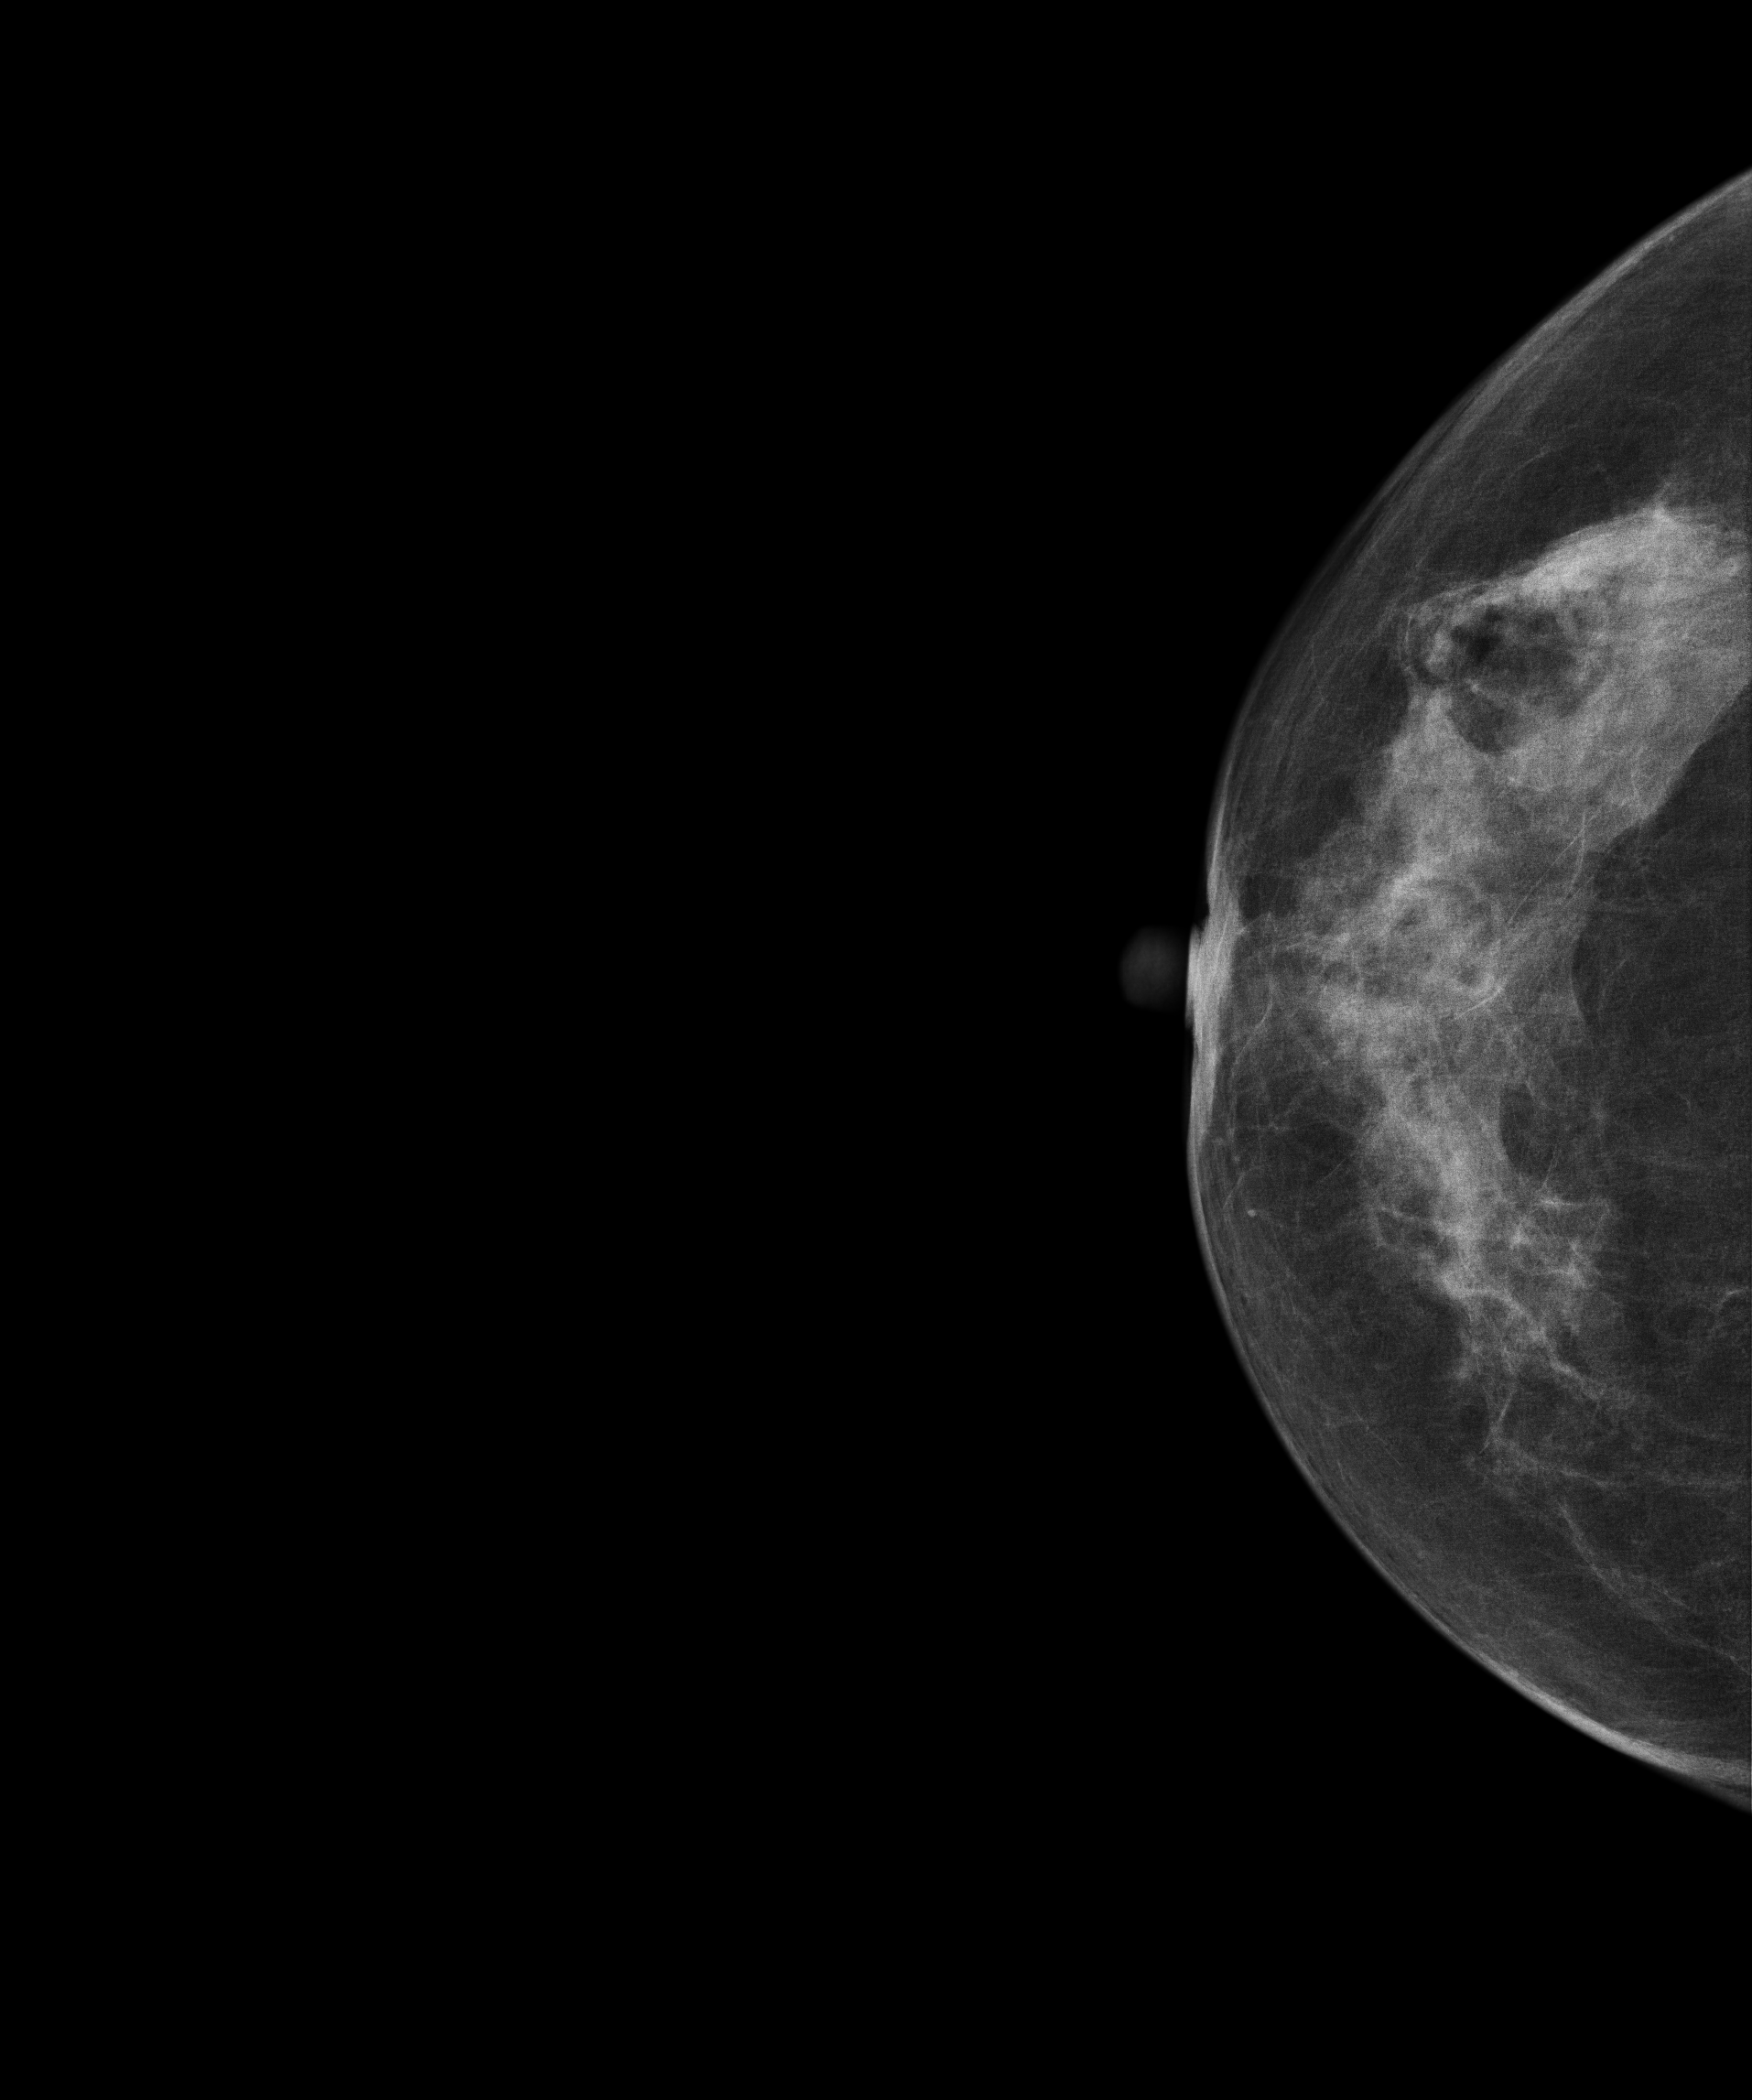
Mammogram, right breast, CC view. 60 y/o patient.
Contralateral breast — no documented abnormality on this side.